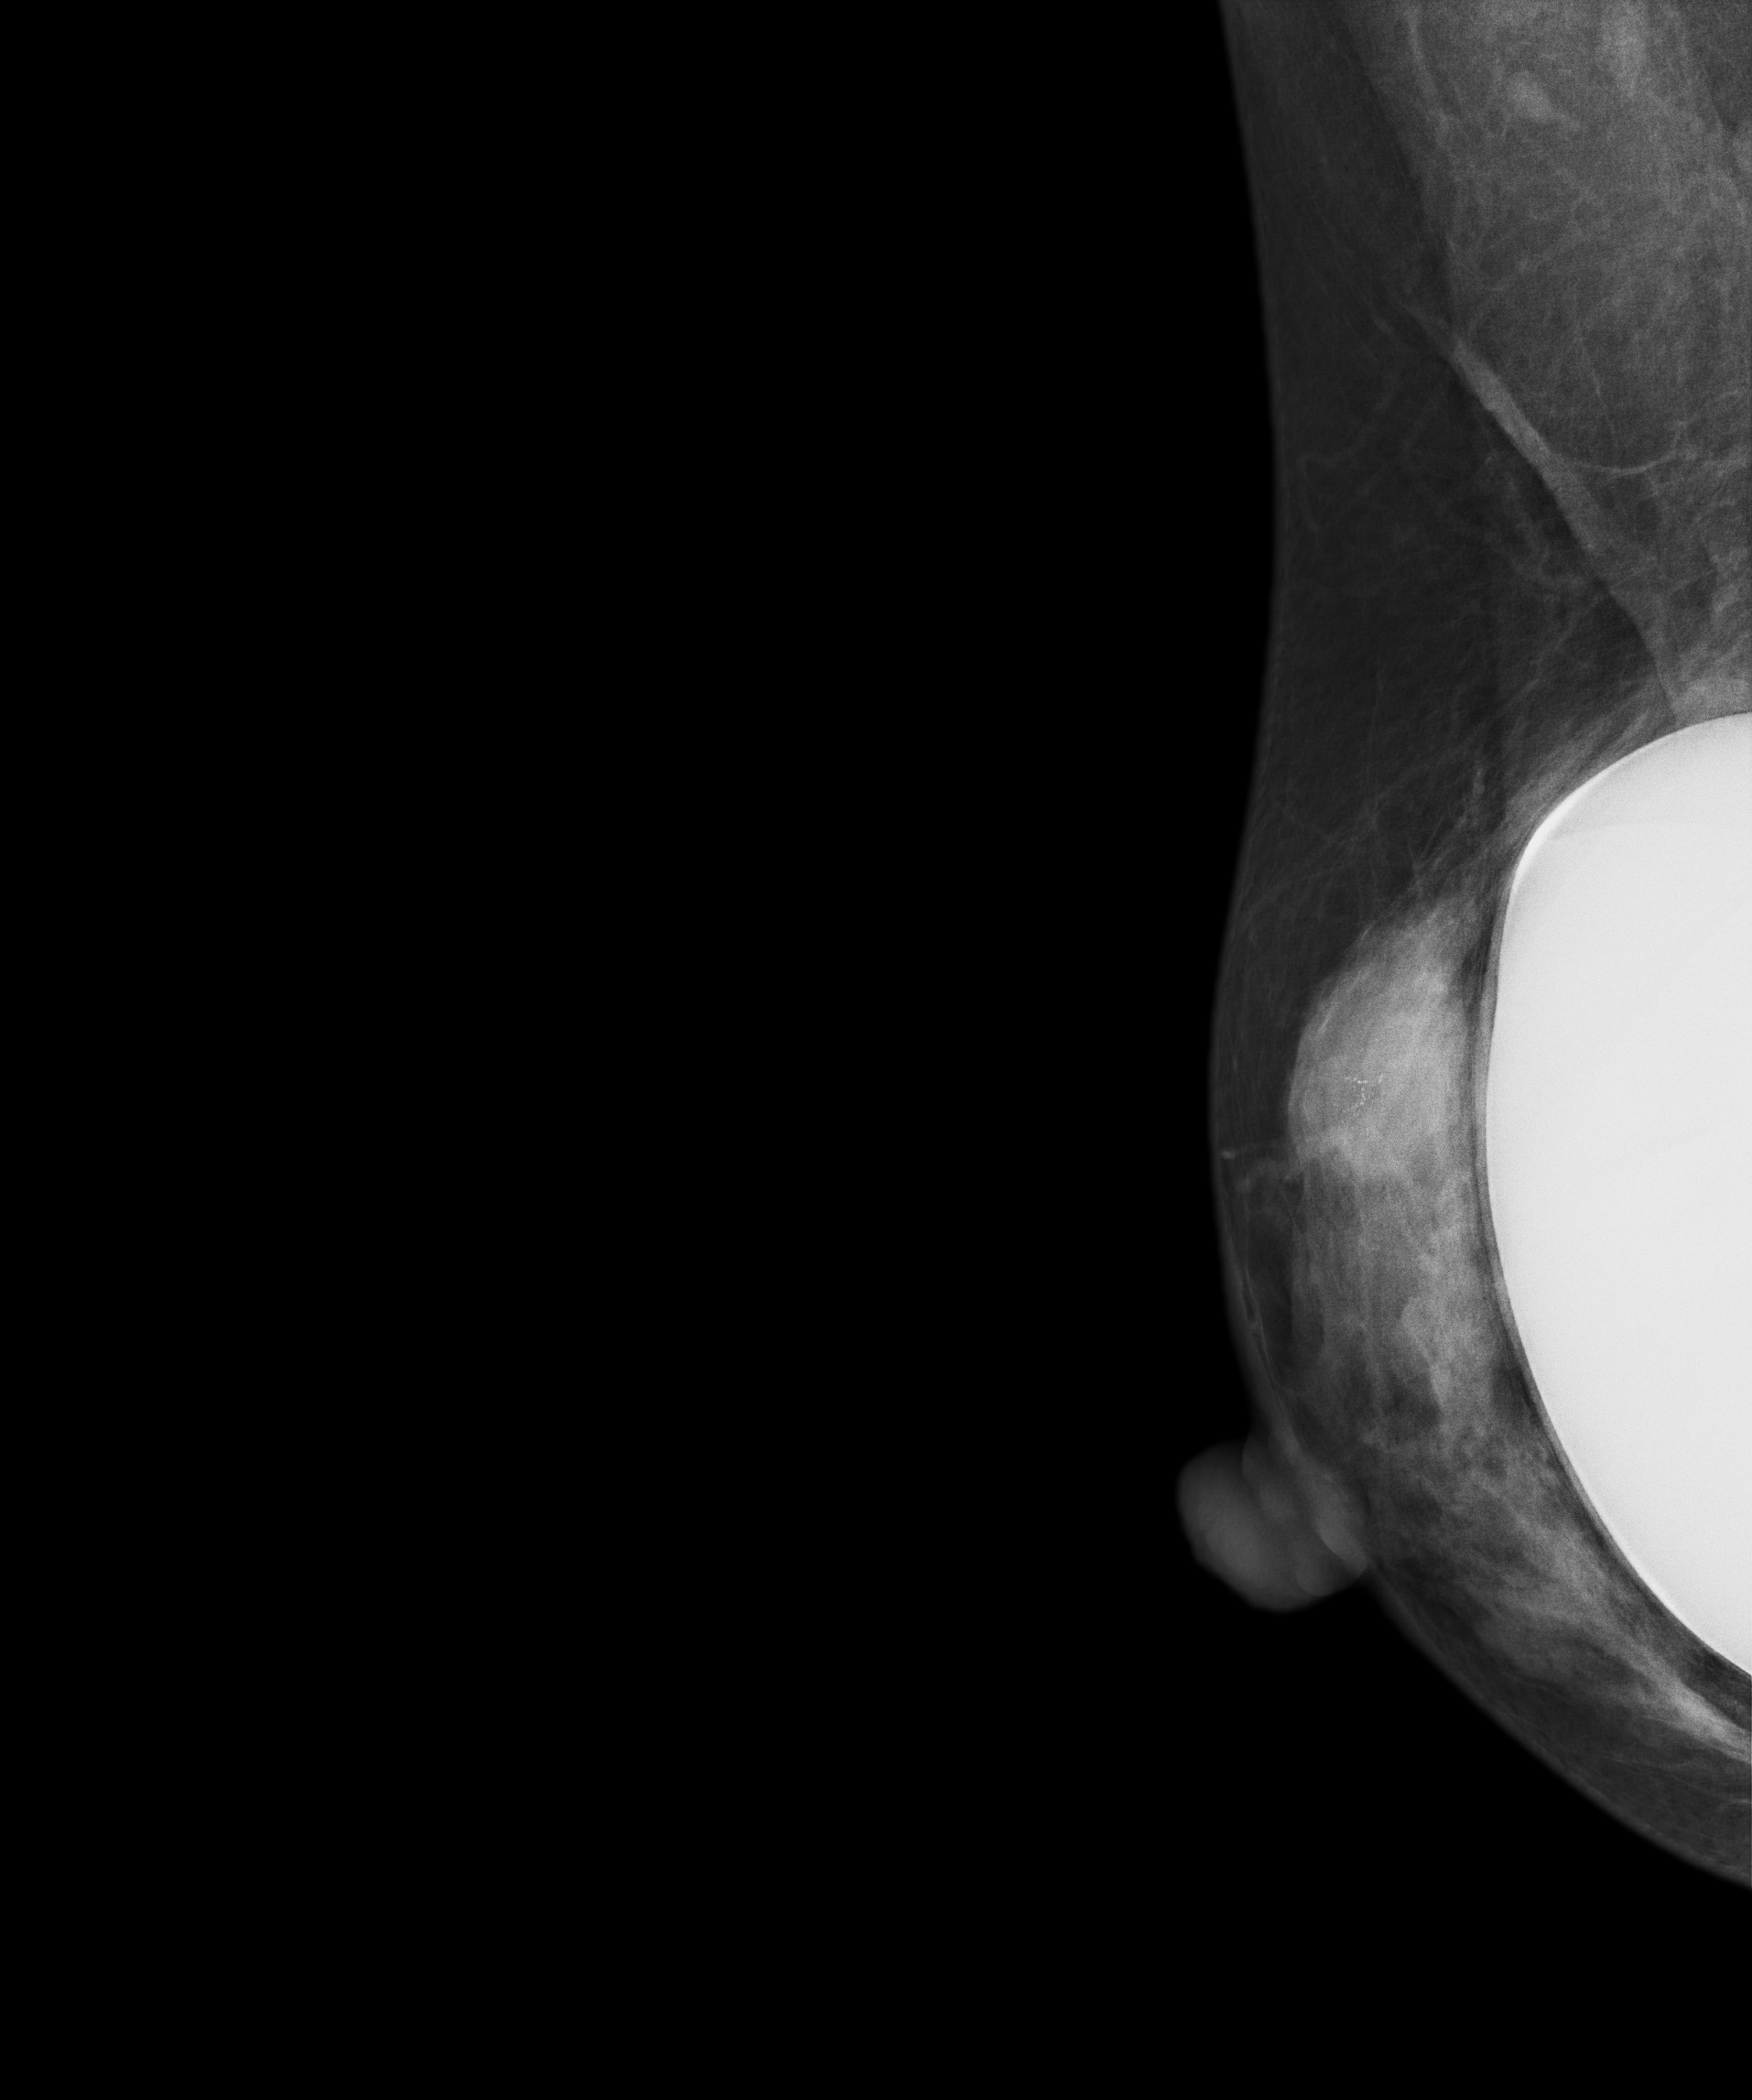
Right-breast mammogram, medio-lateral oblique. 50-year-old patient.
This breast has a mass and calcifications, histologically confirmed malignant. Molecular subtype: luminal A.